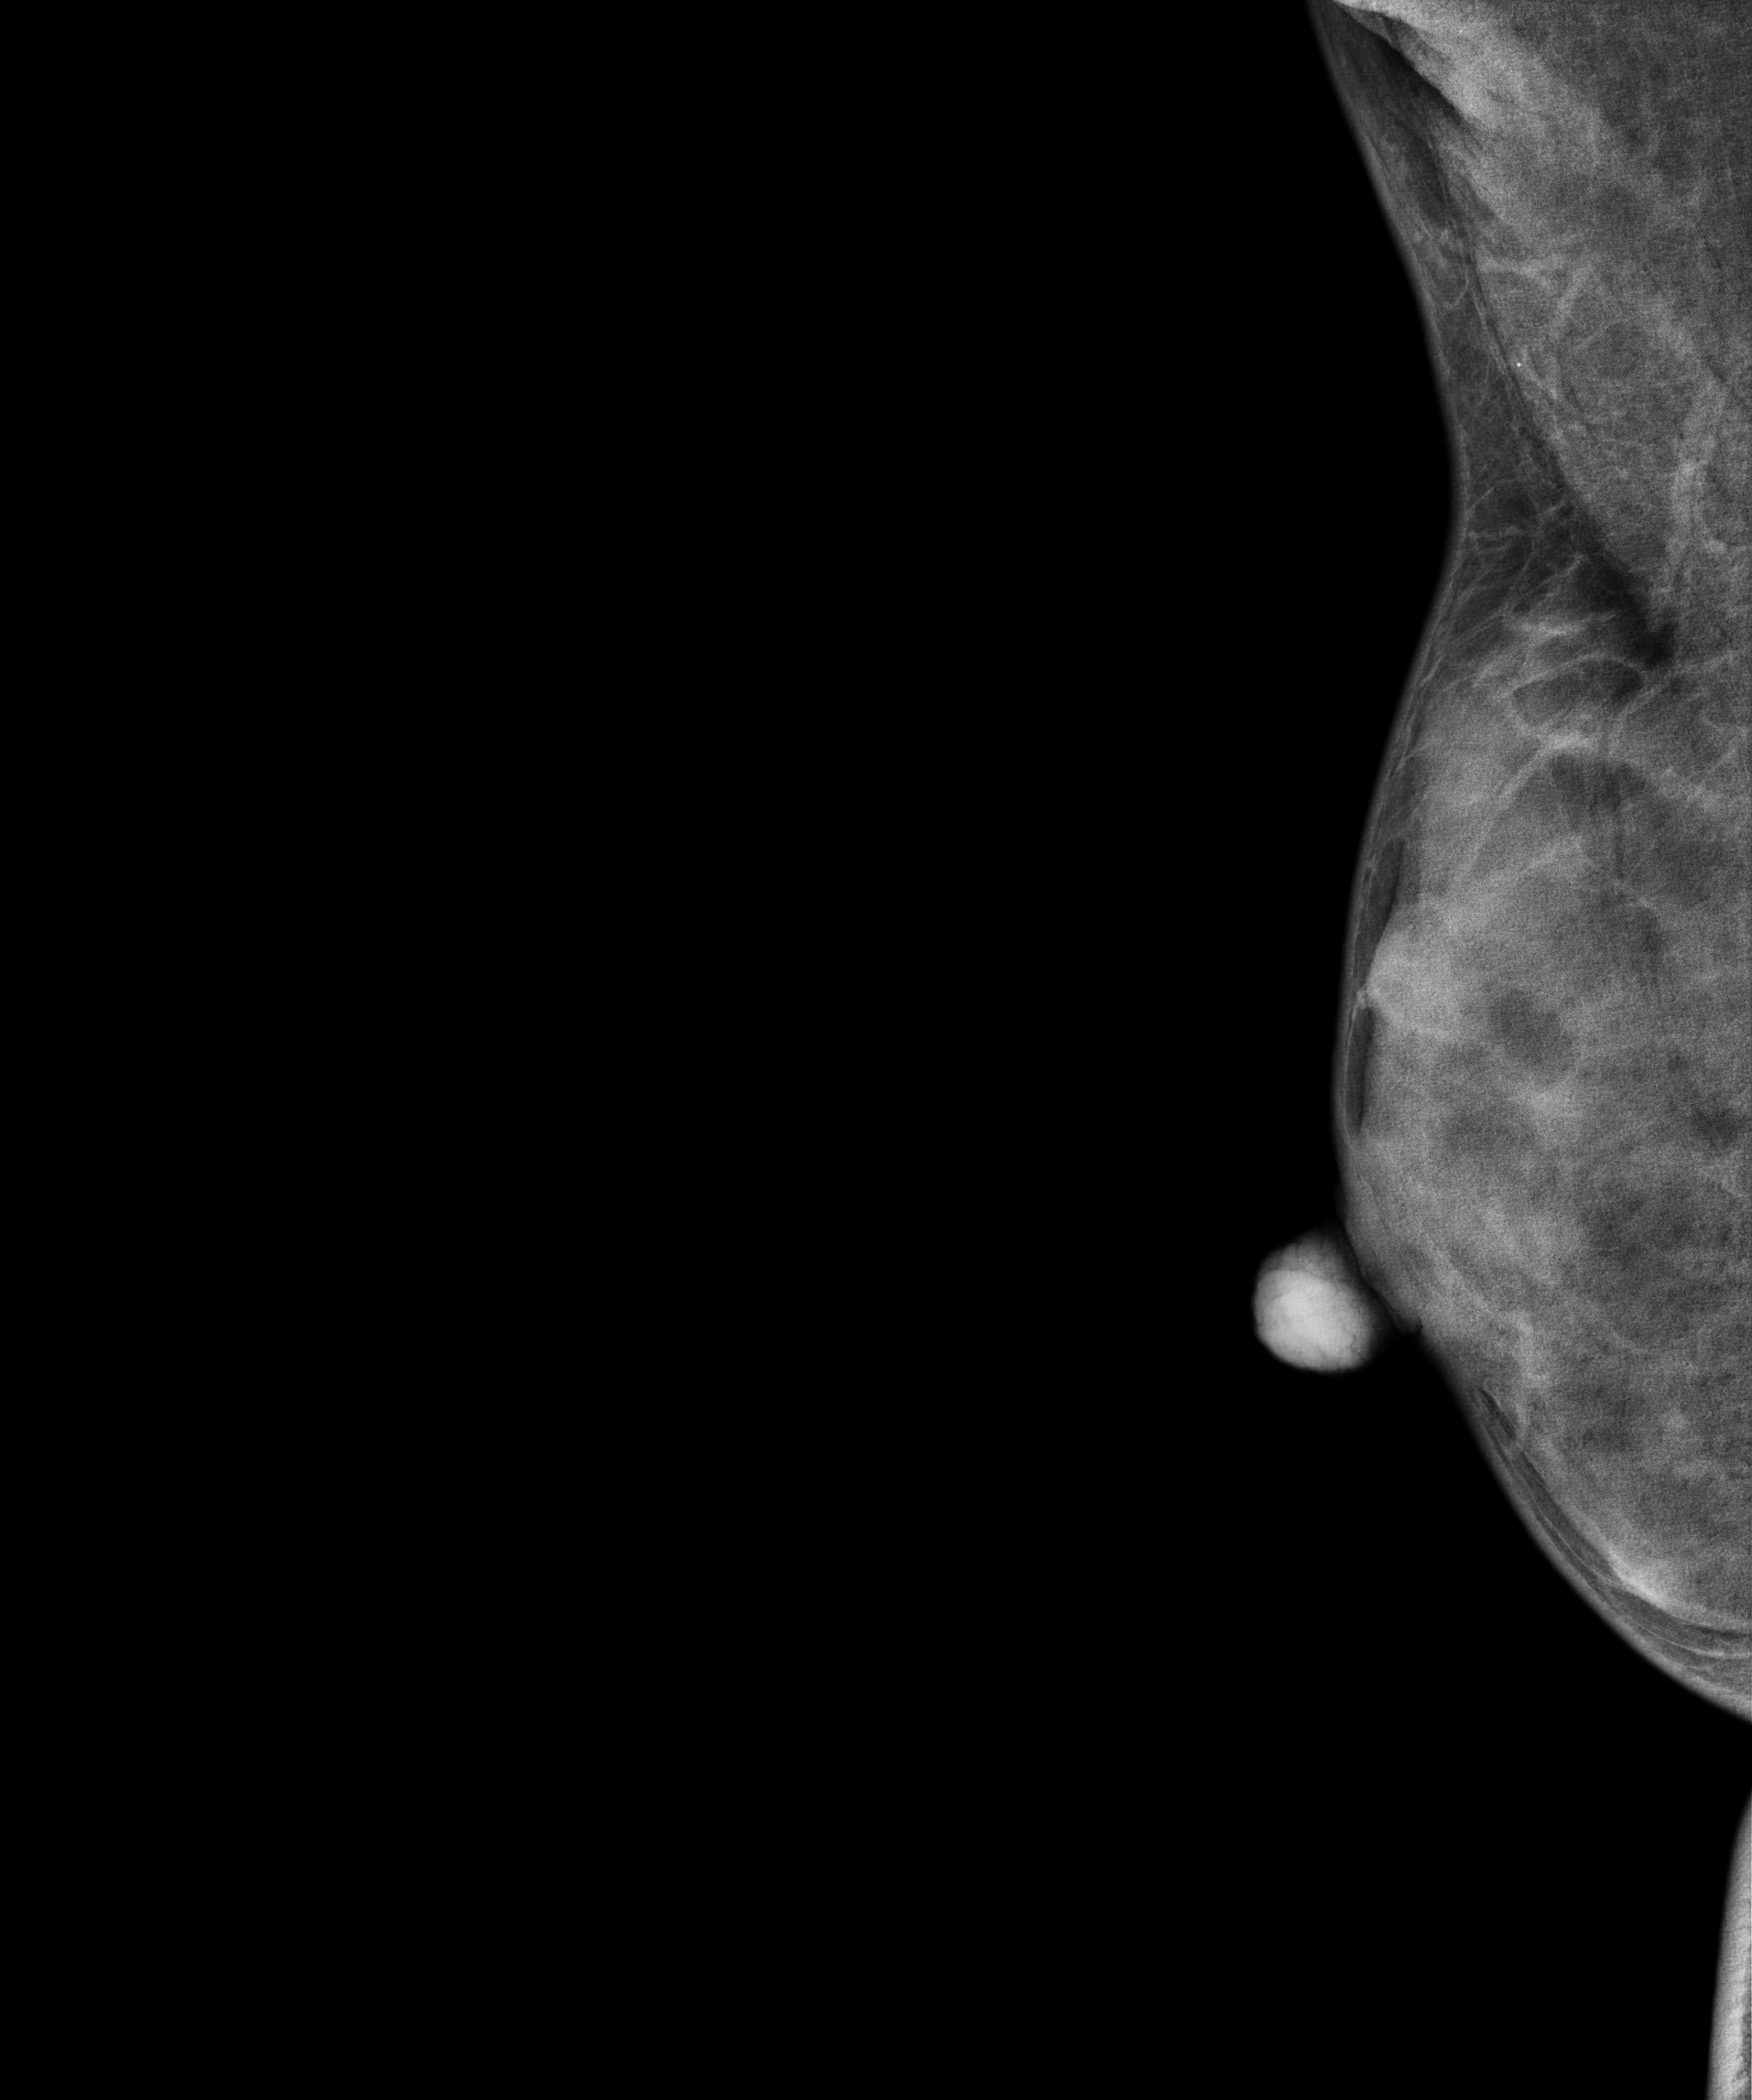
Right-breast mammogram, MLO. Patient age 48.
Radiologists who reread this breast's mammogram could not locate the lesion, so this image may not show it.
This breast has a mass, biopsy-confirmed benign.